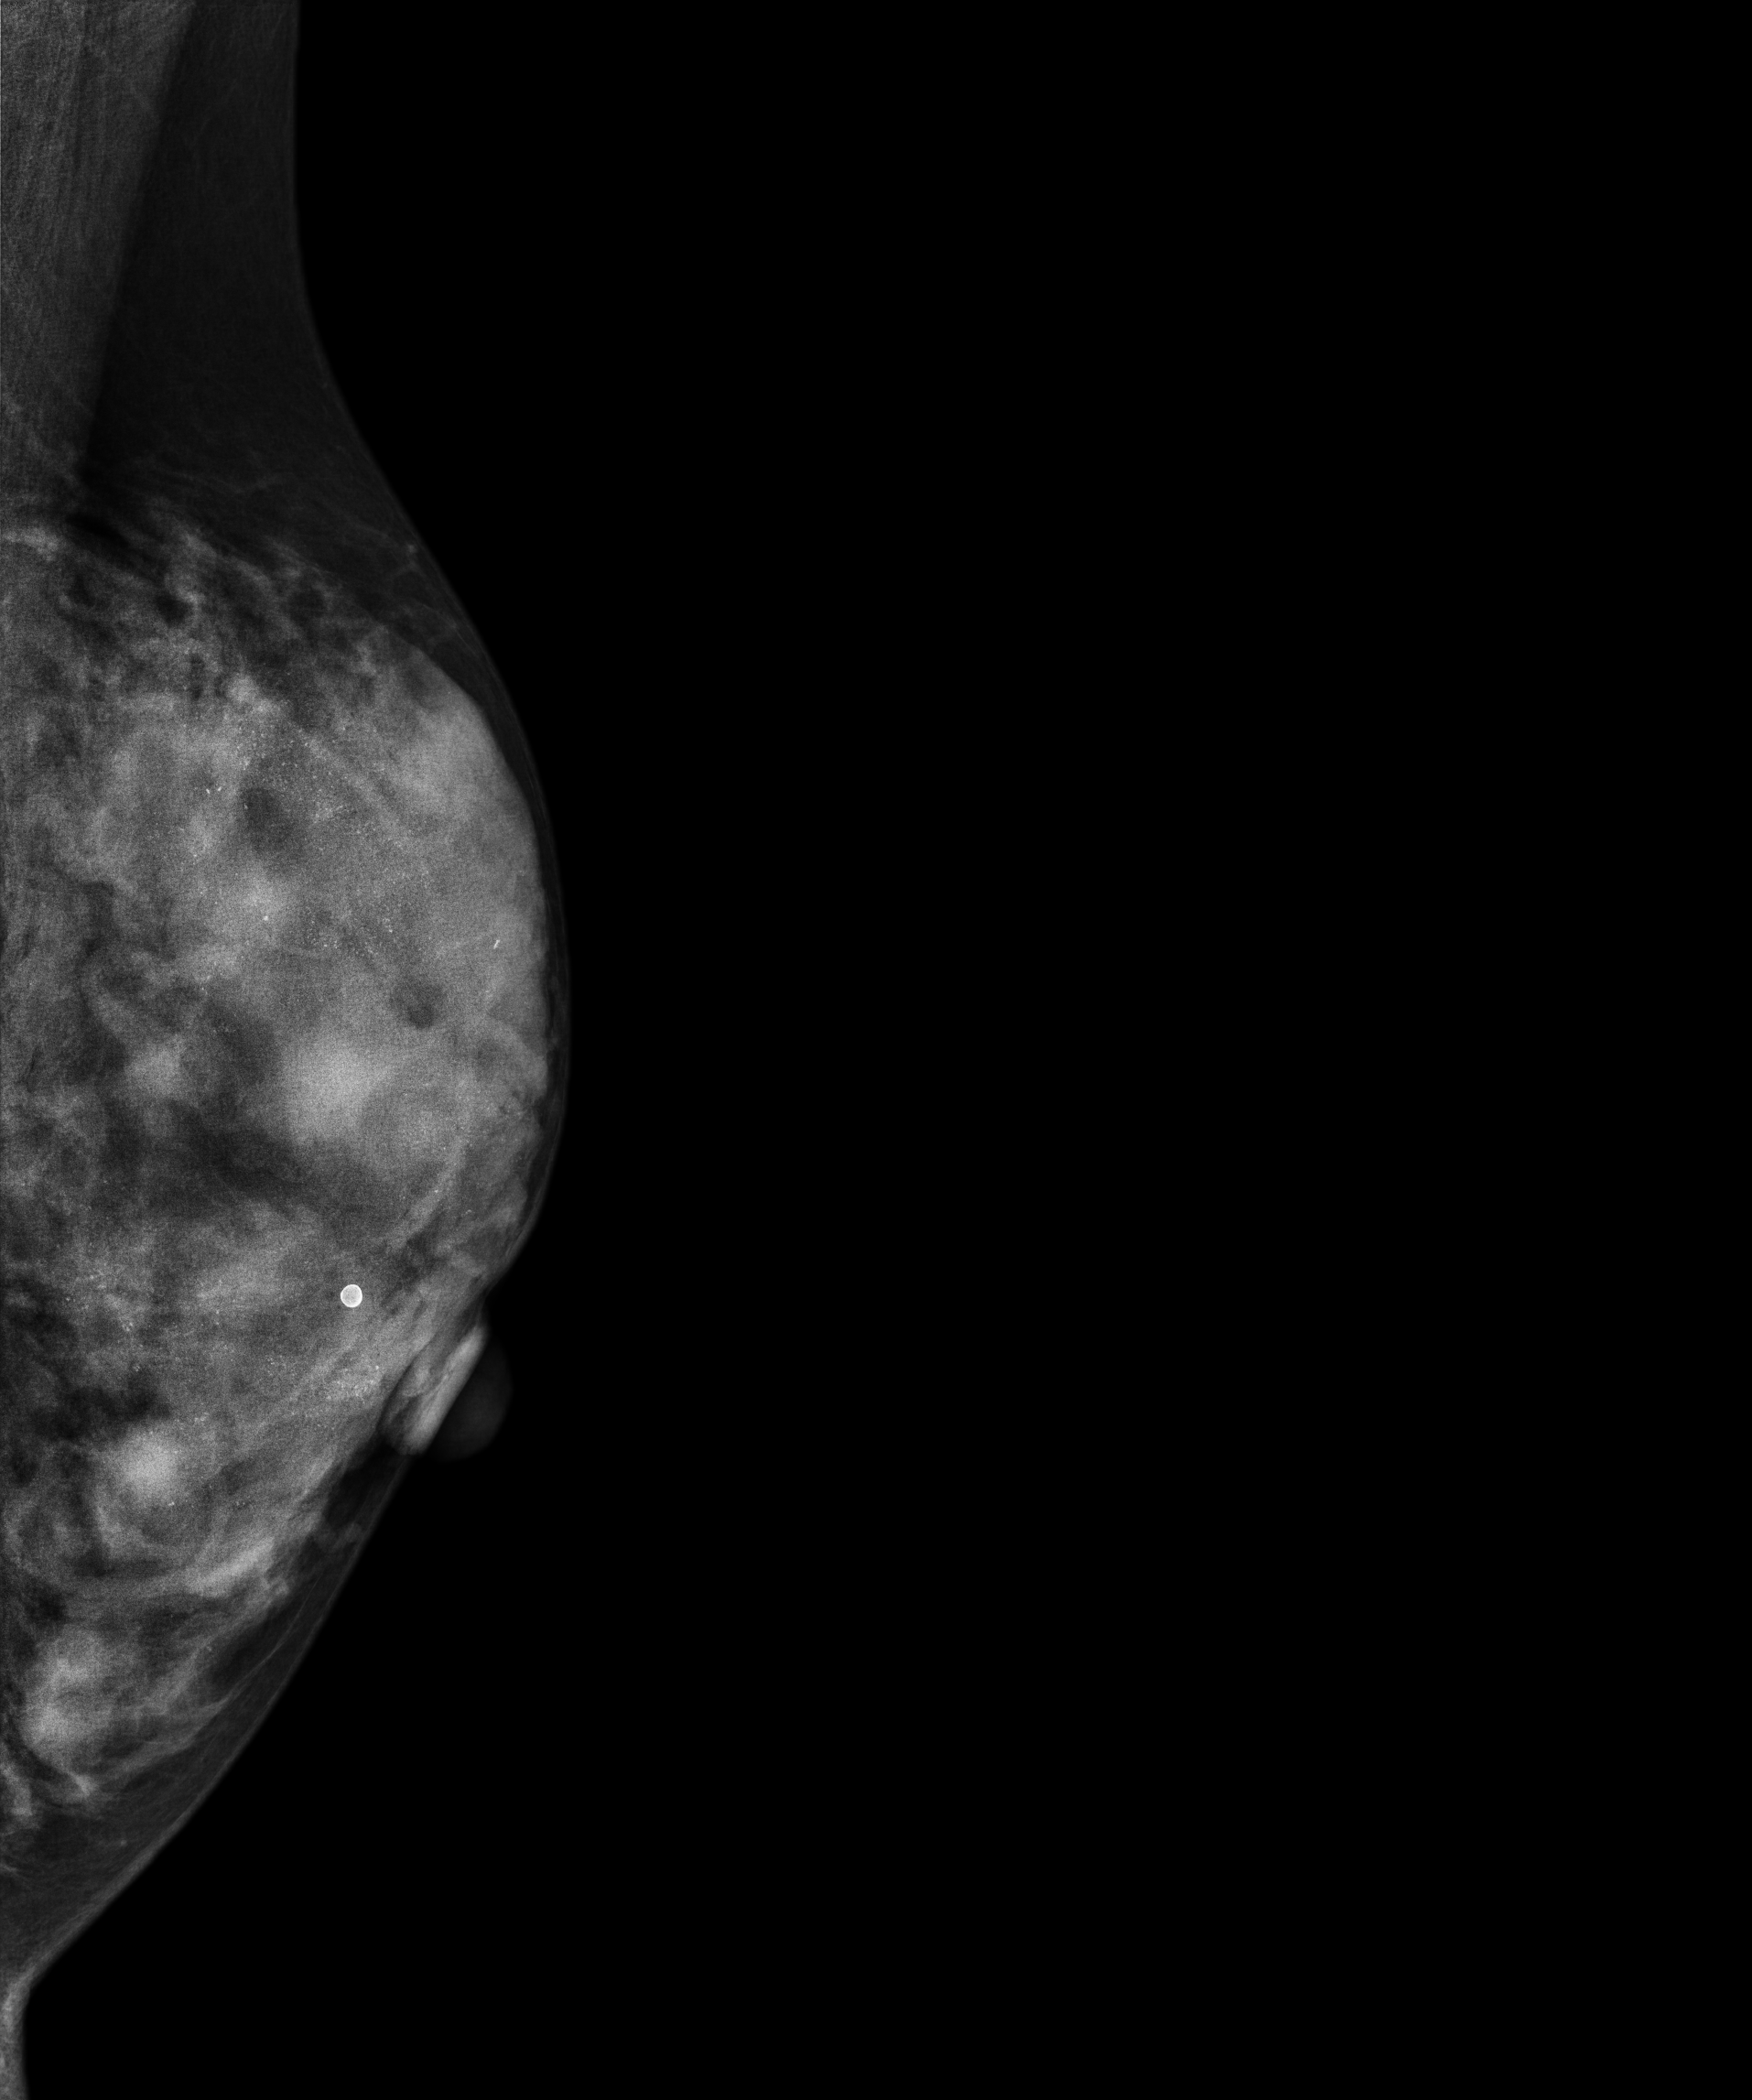
Mammogram, left breast, MLO view. Patient age 48.
This breast has calcifications, biopsy-confirmed malignant. Molecular subtype: luminal B.